Mammogram, left breast, CC view. Patient age 65.
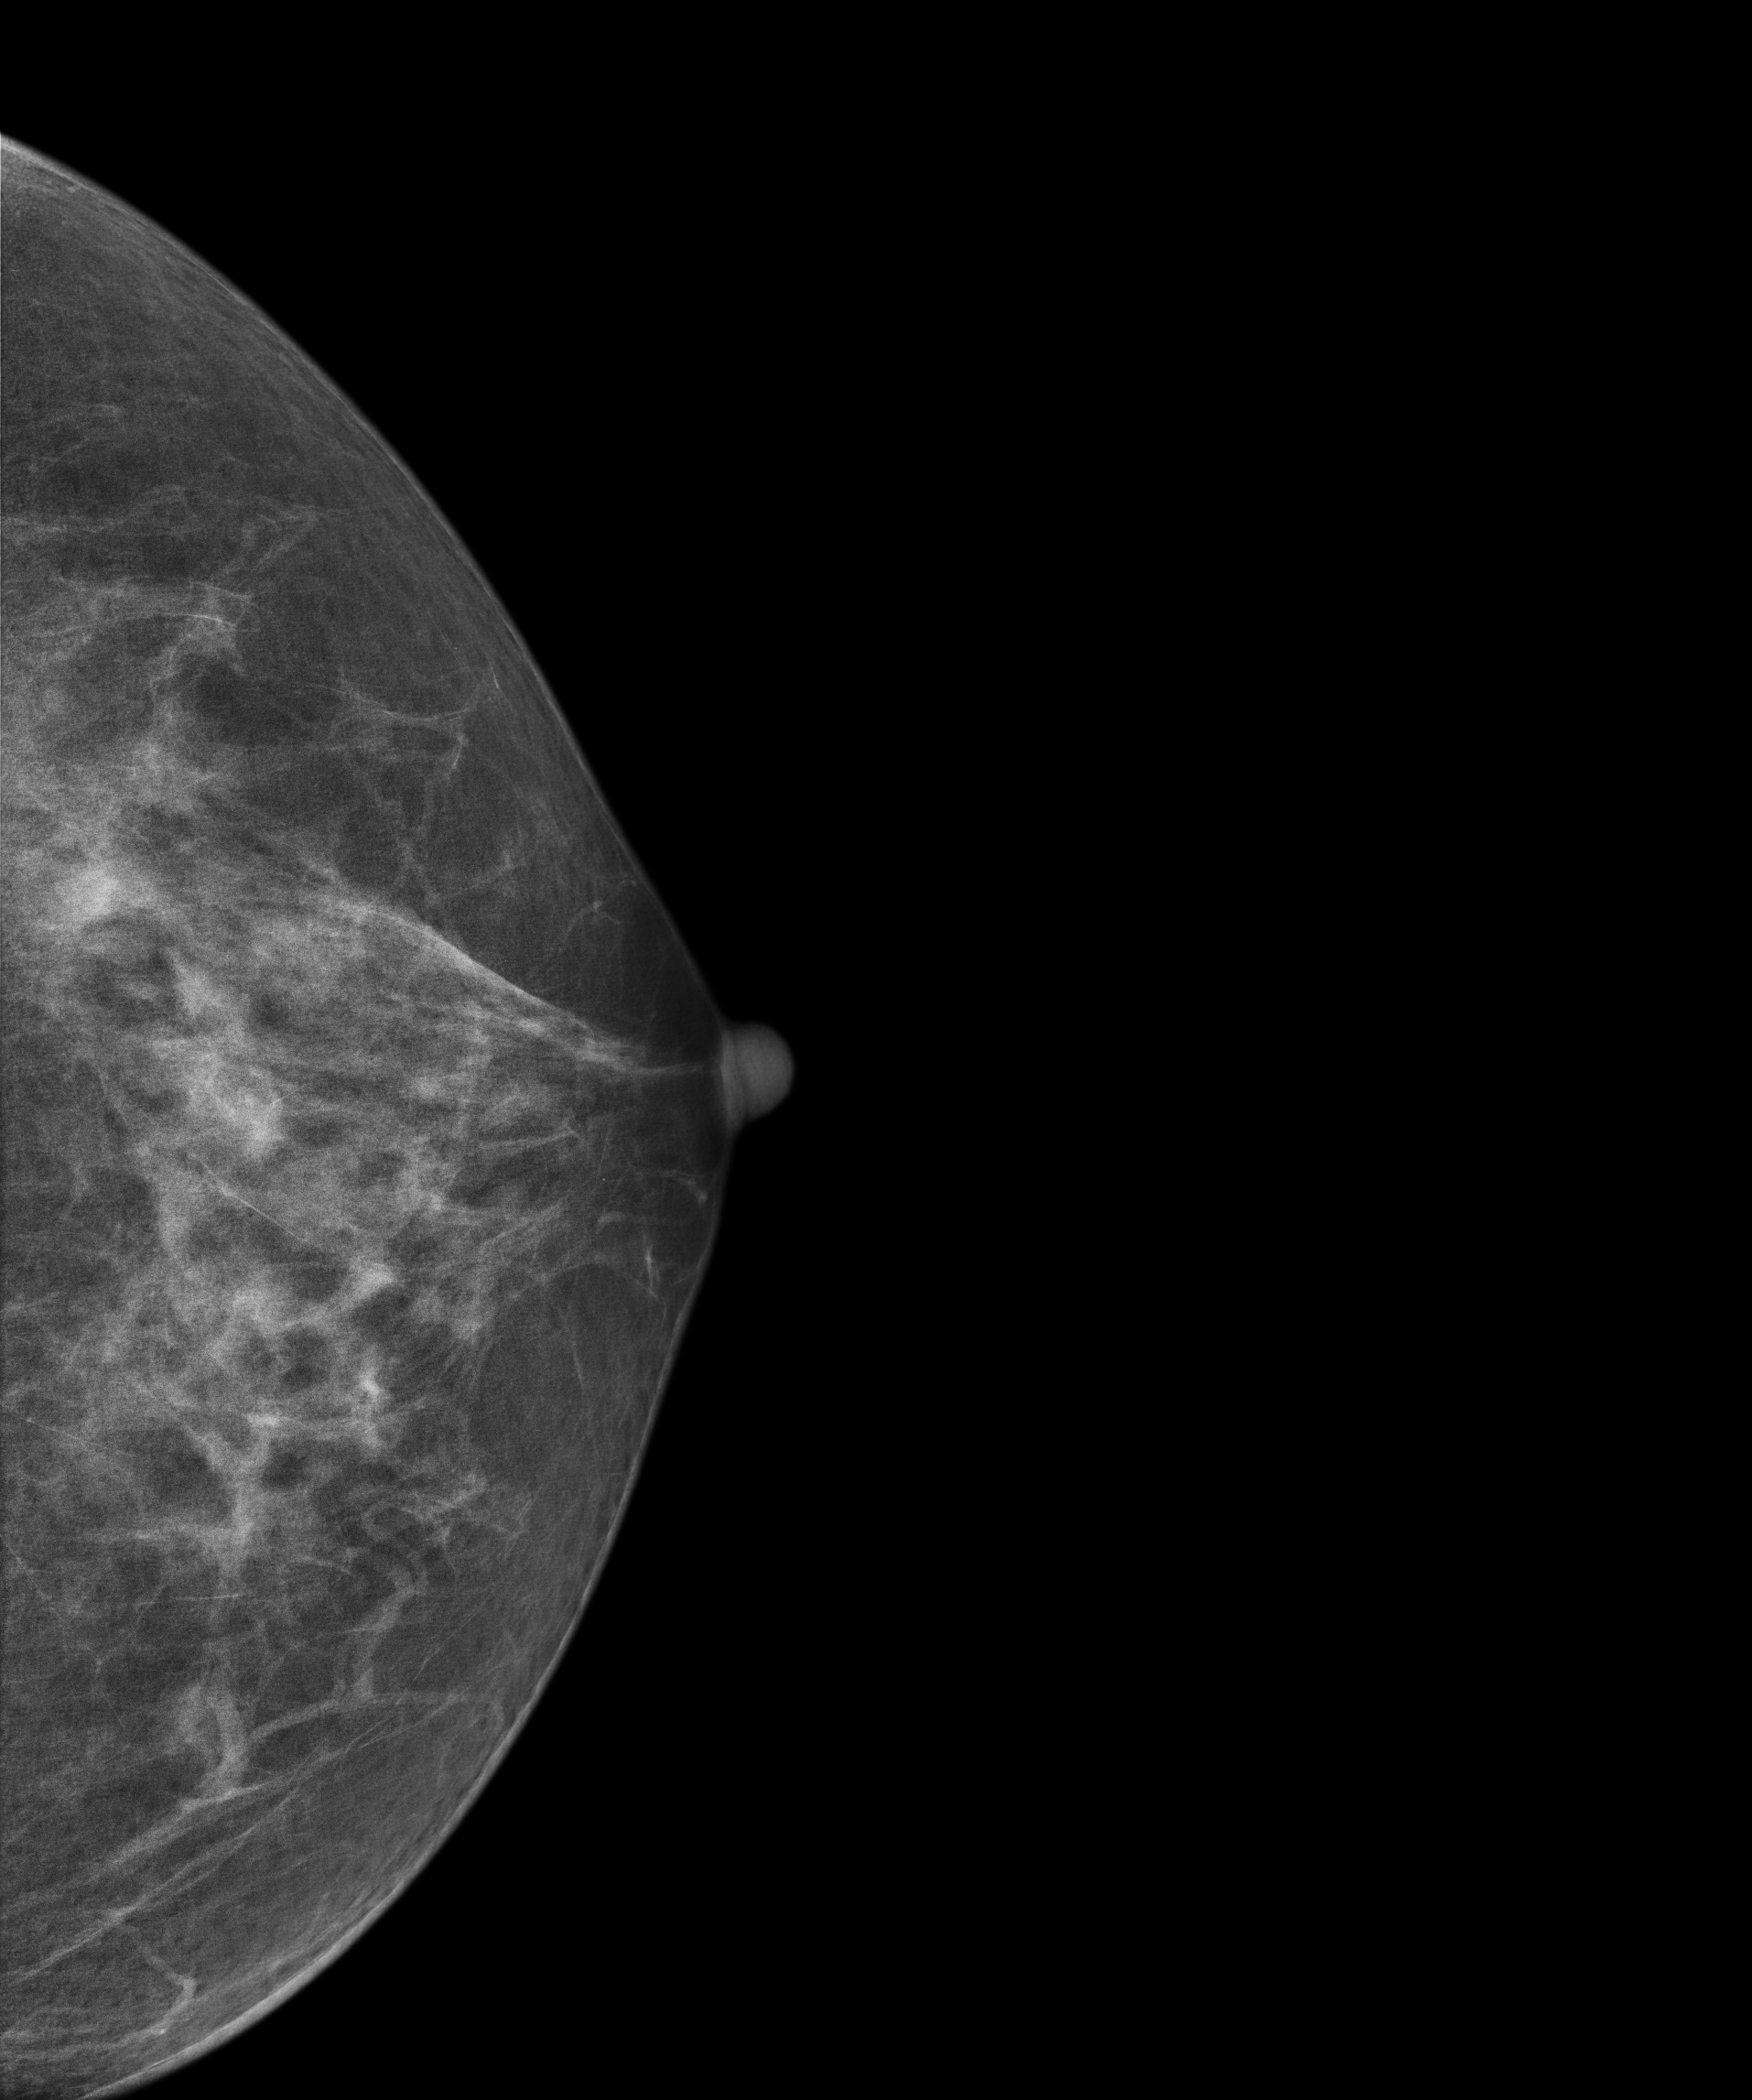
Contralateral breast — no documented abnormality on this side.